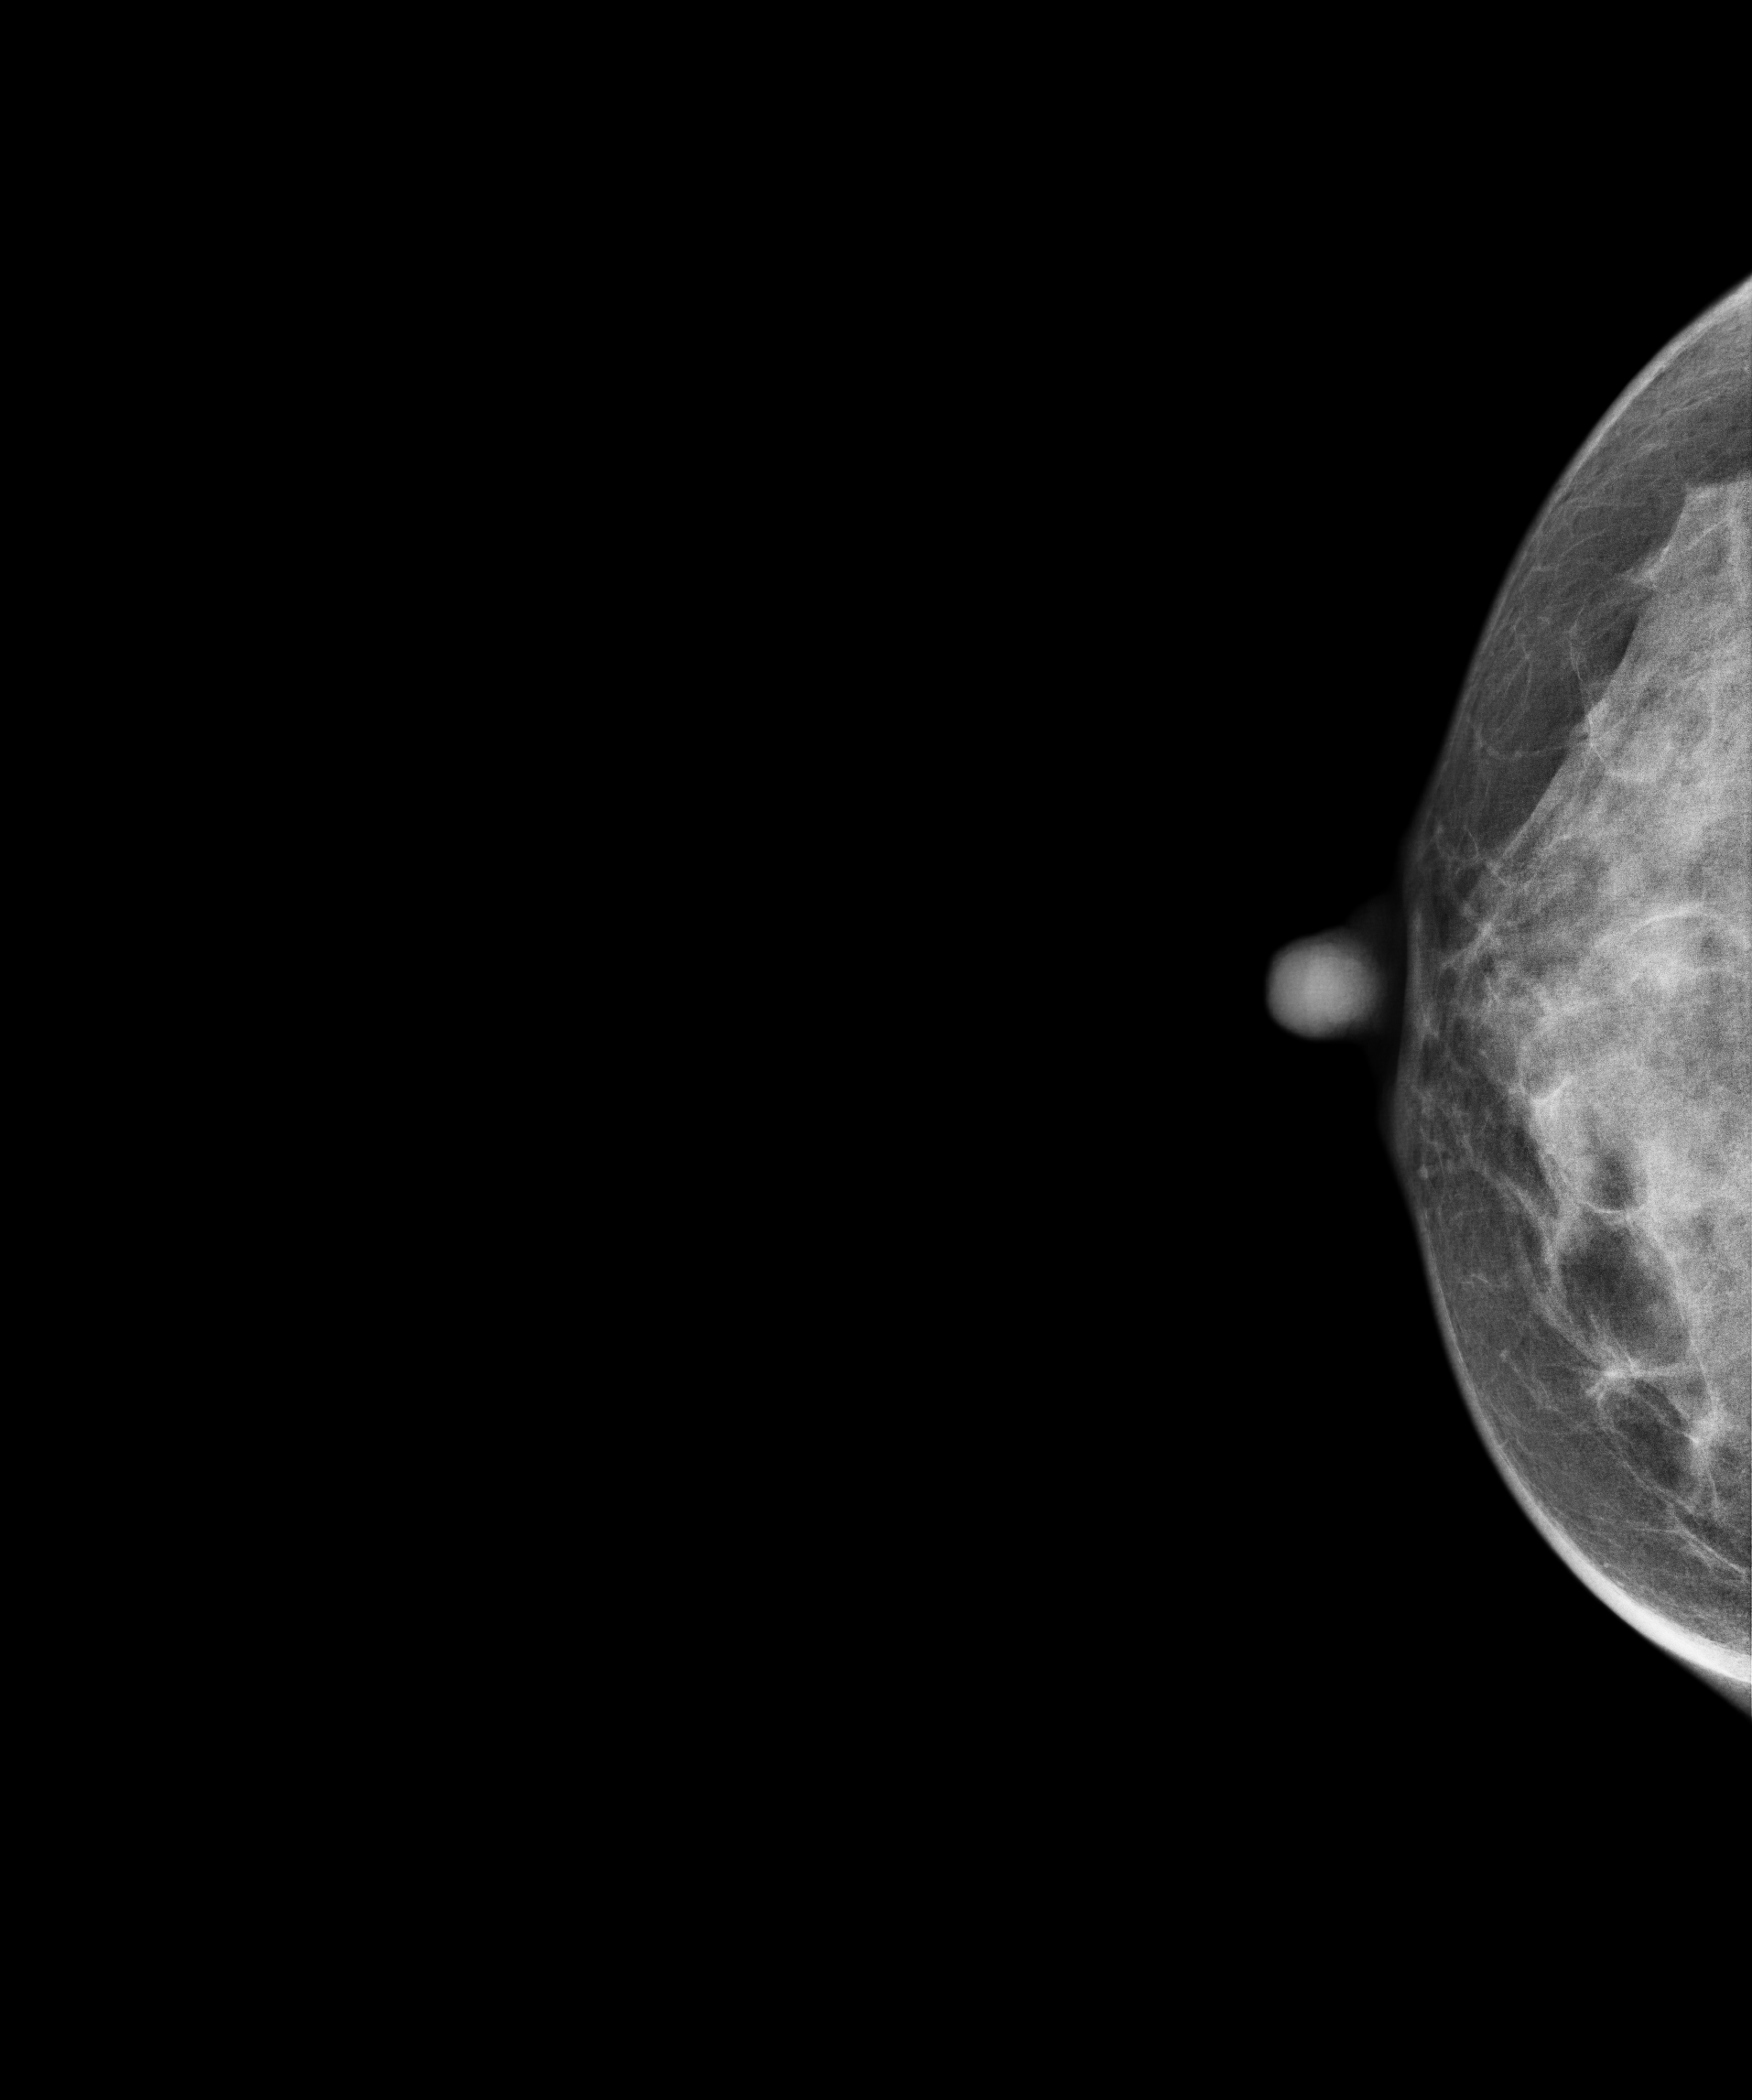
Digital mammography. Right breast, CC projection. 46 y/o patient.
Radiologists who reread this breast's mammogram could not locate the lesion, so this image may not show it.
This breast has a mass, pathology-confirmed benign.